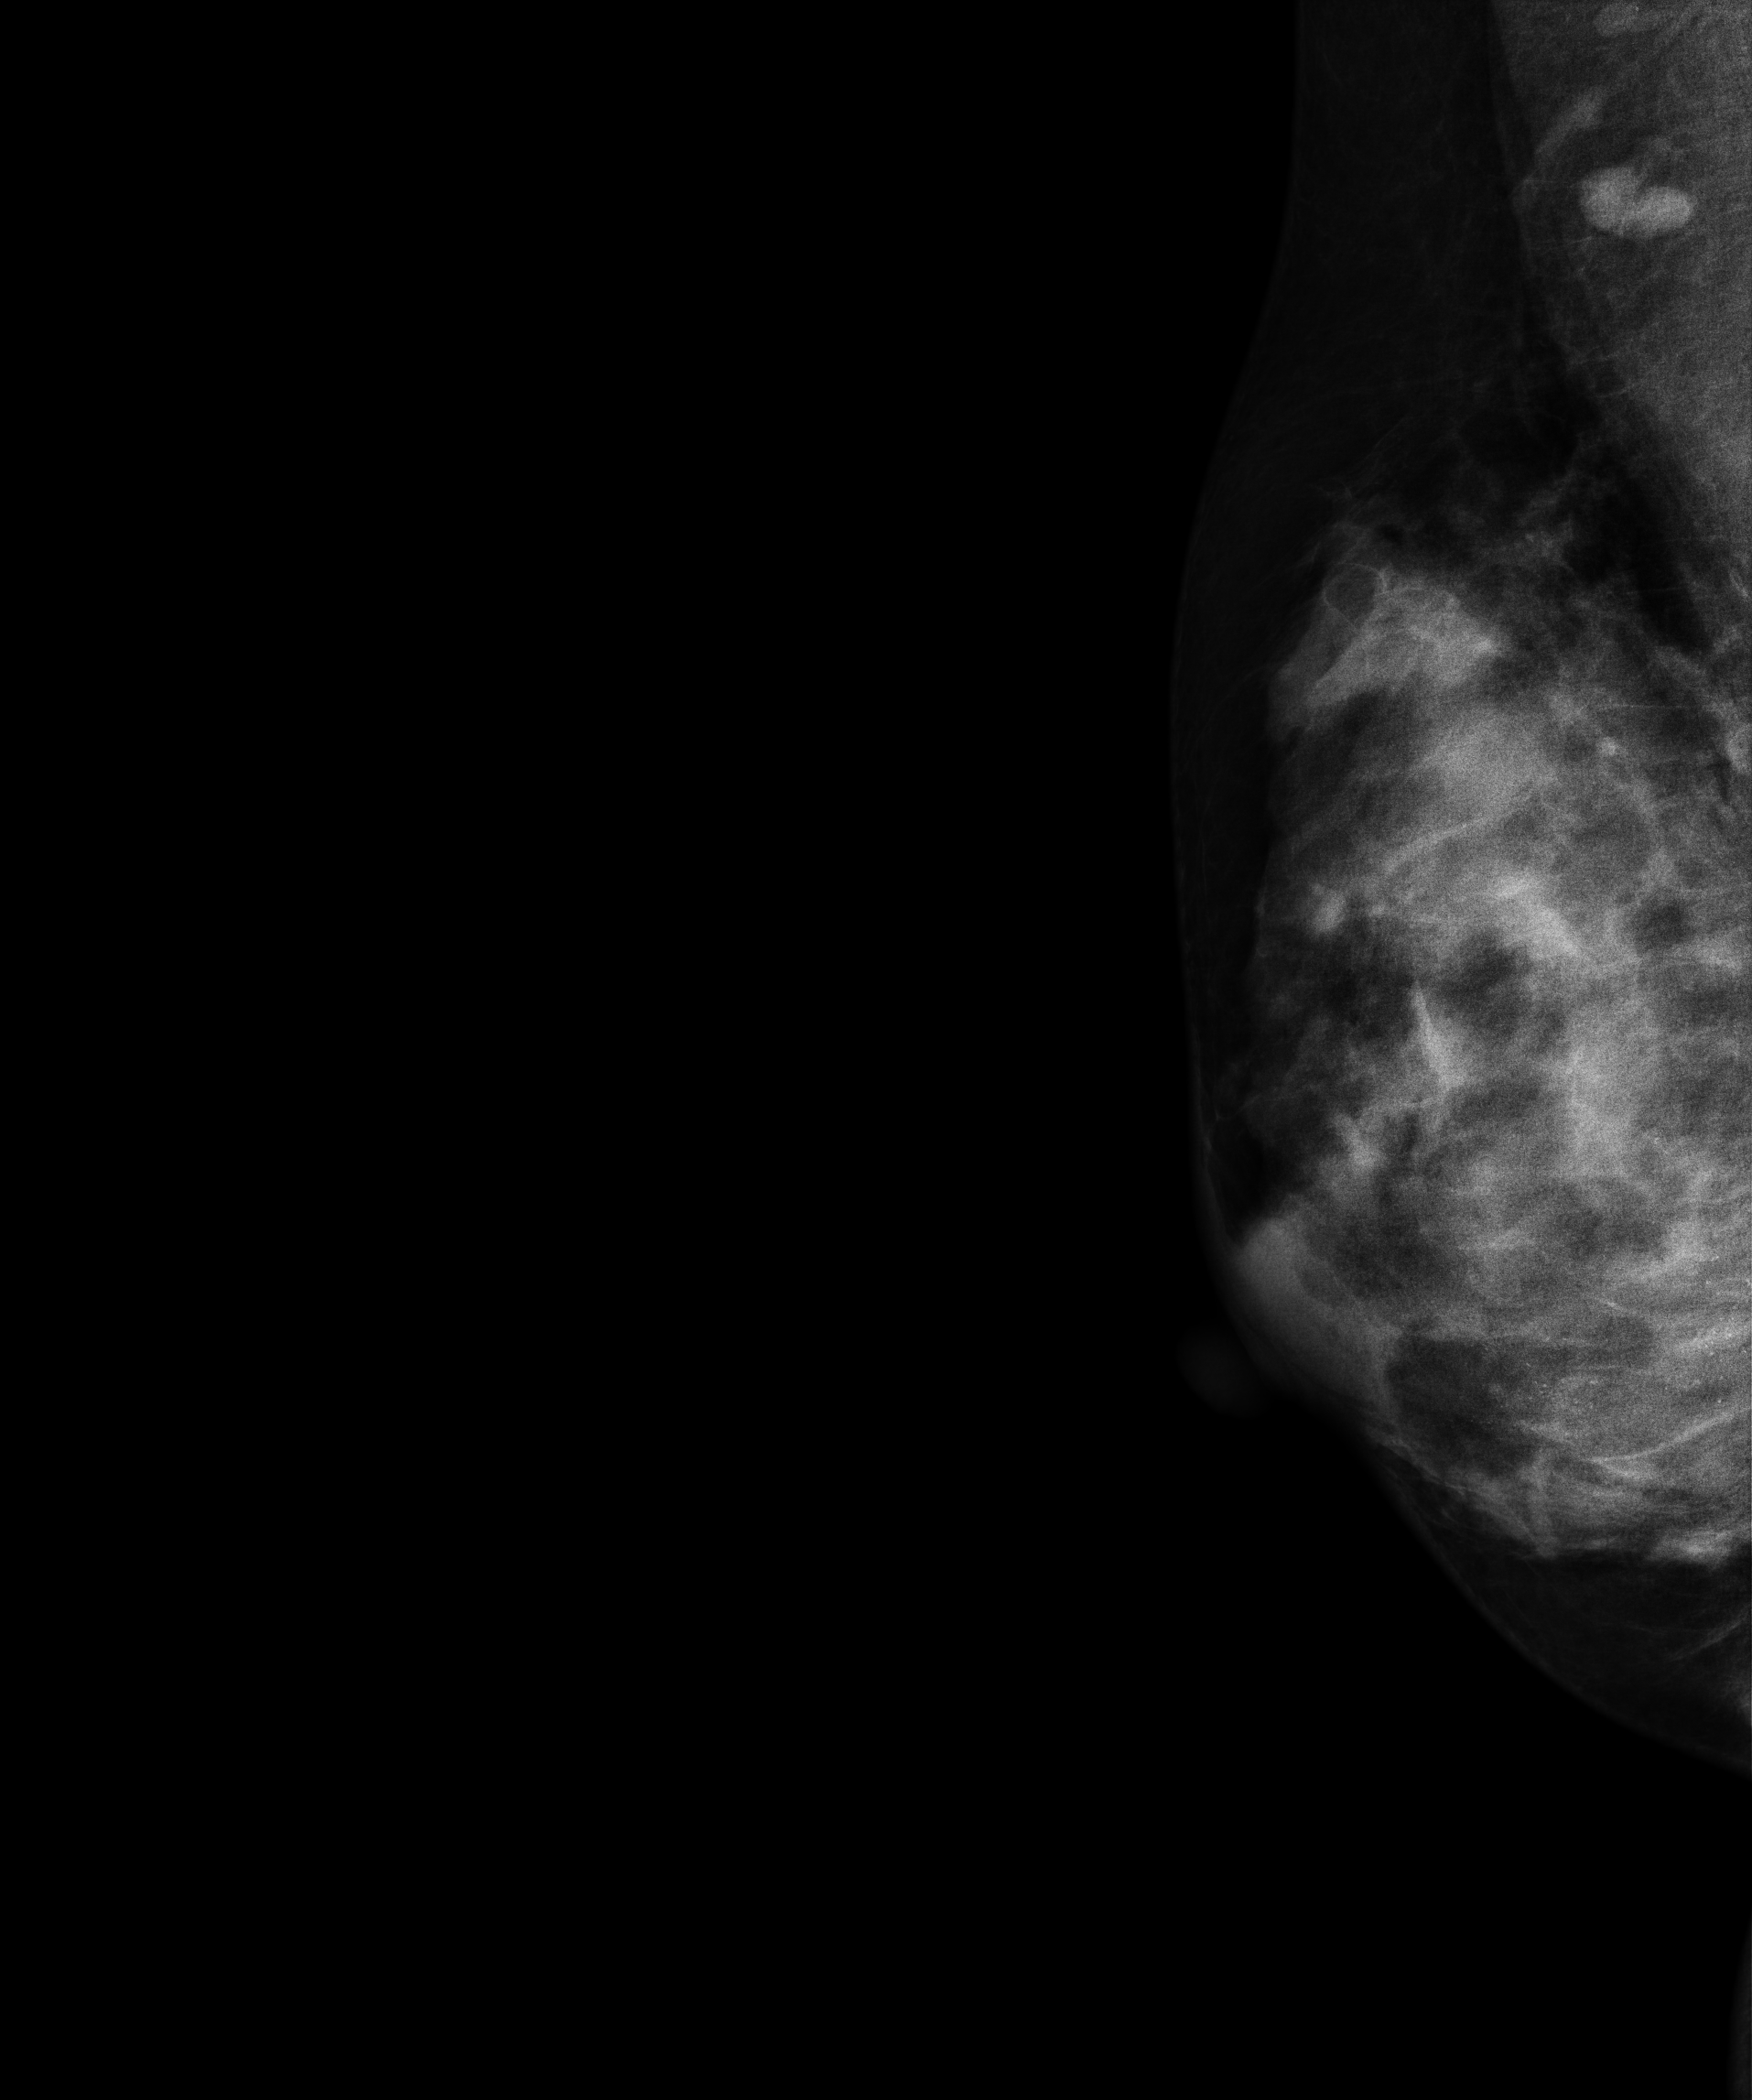
Mammogram, right breast, MLO view. 41-year-old patient.
This breast has calcifications, biopsy-proven malignant. Molecular subtype: luminal A.